Digital mammography. Left breast, MLO projection. Patient age 61.
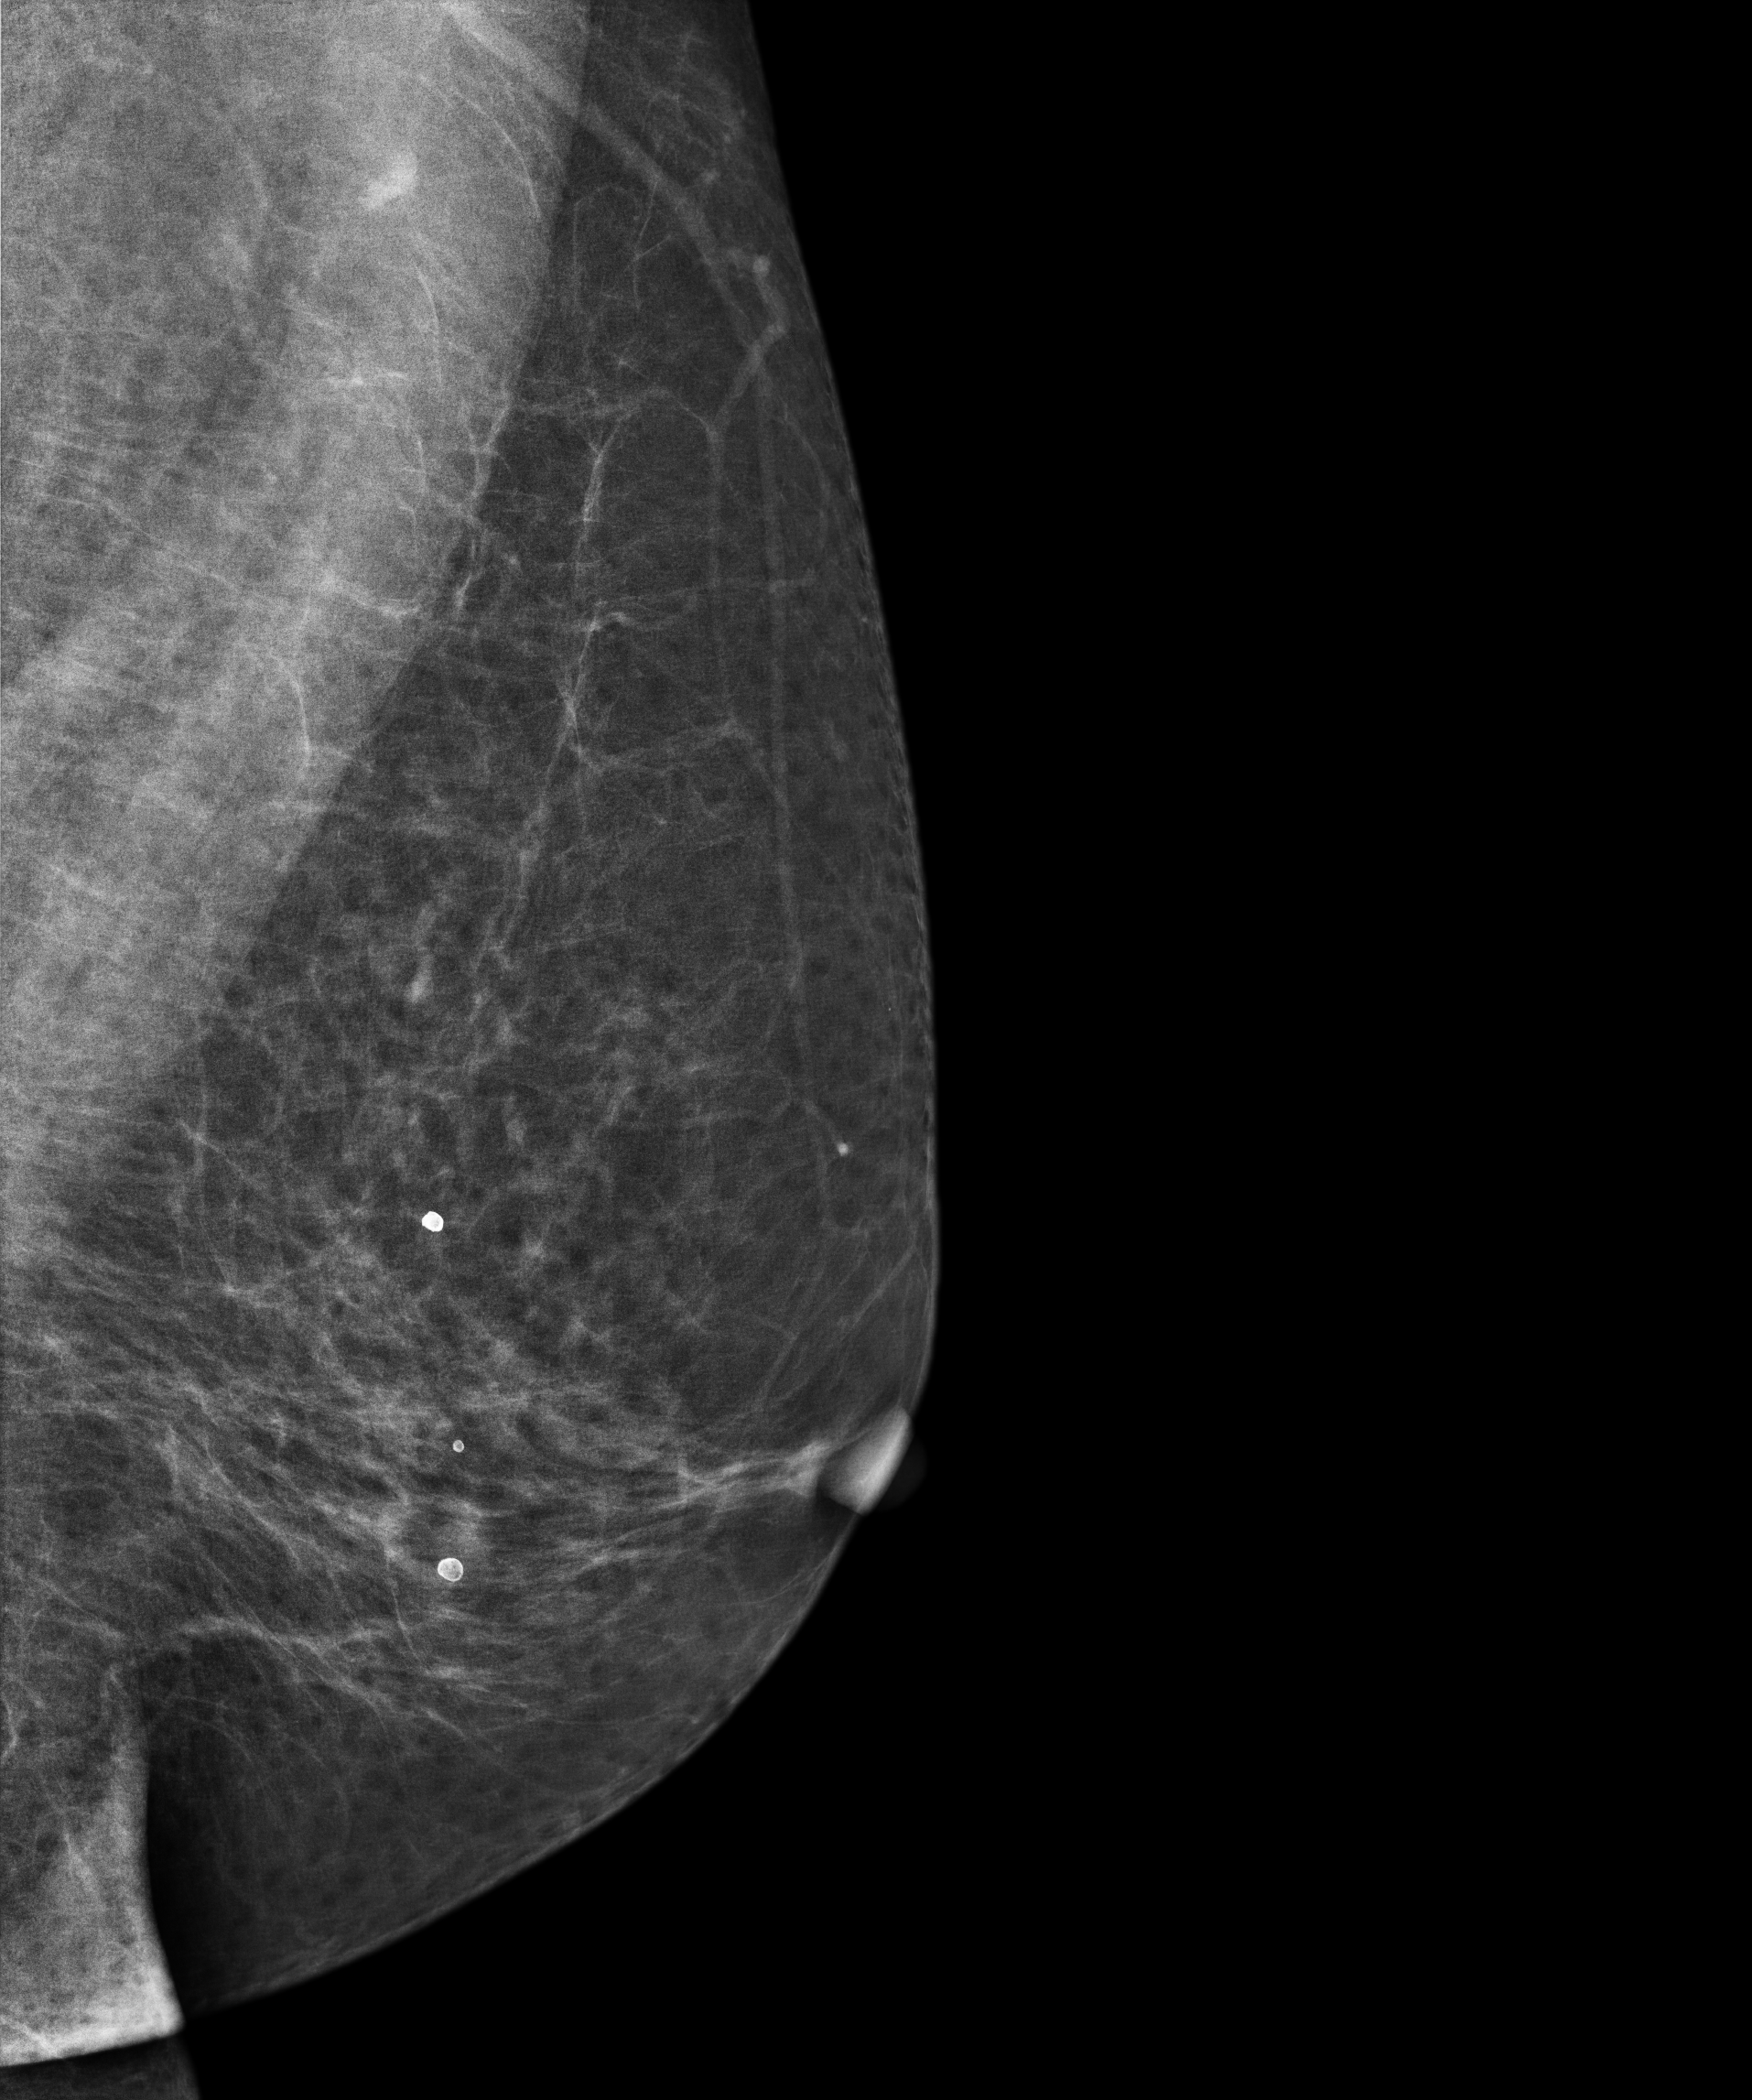
Contralateral breast — no documented abnormality on this side.